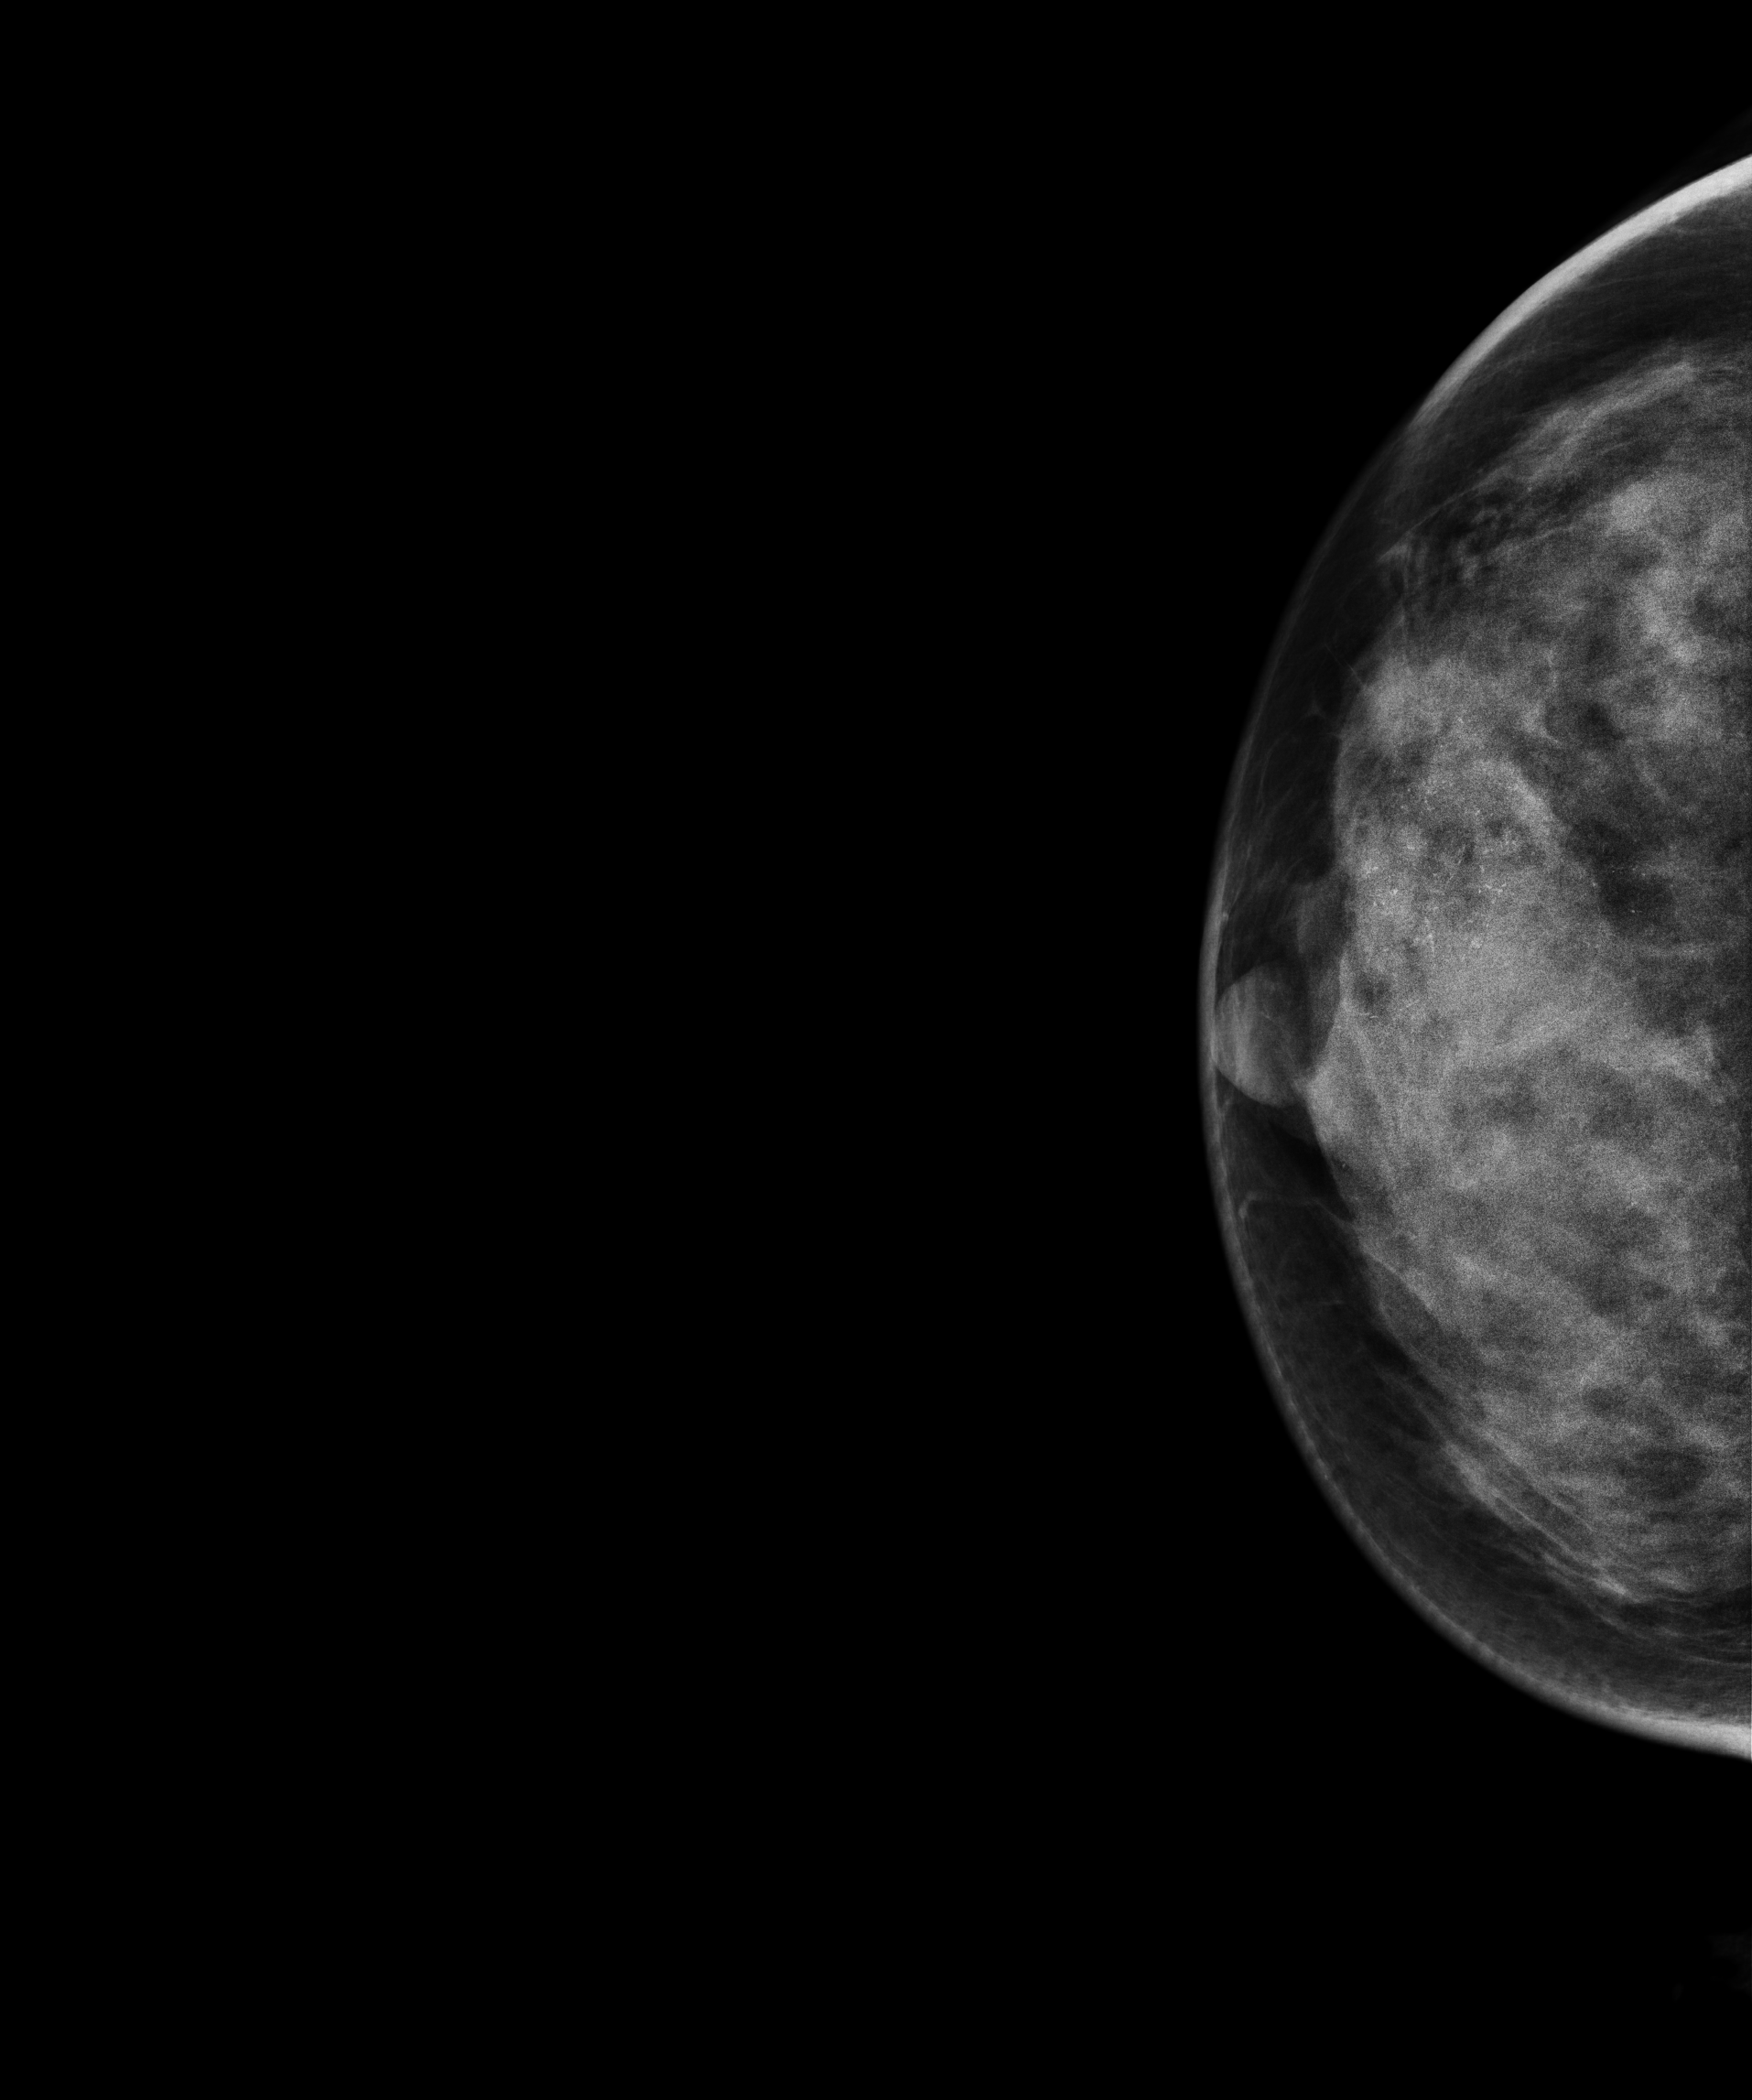
Mammogram, right breast, CC view. 35 y/o patient.
This breast has calcifications, biopsy-confirmed malignant. Molecular subtype: luminal A.